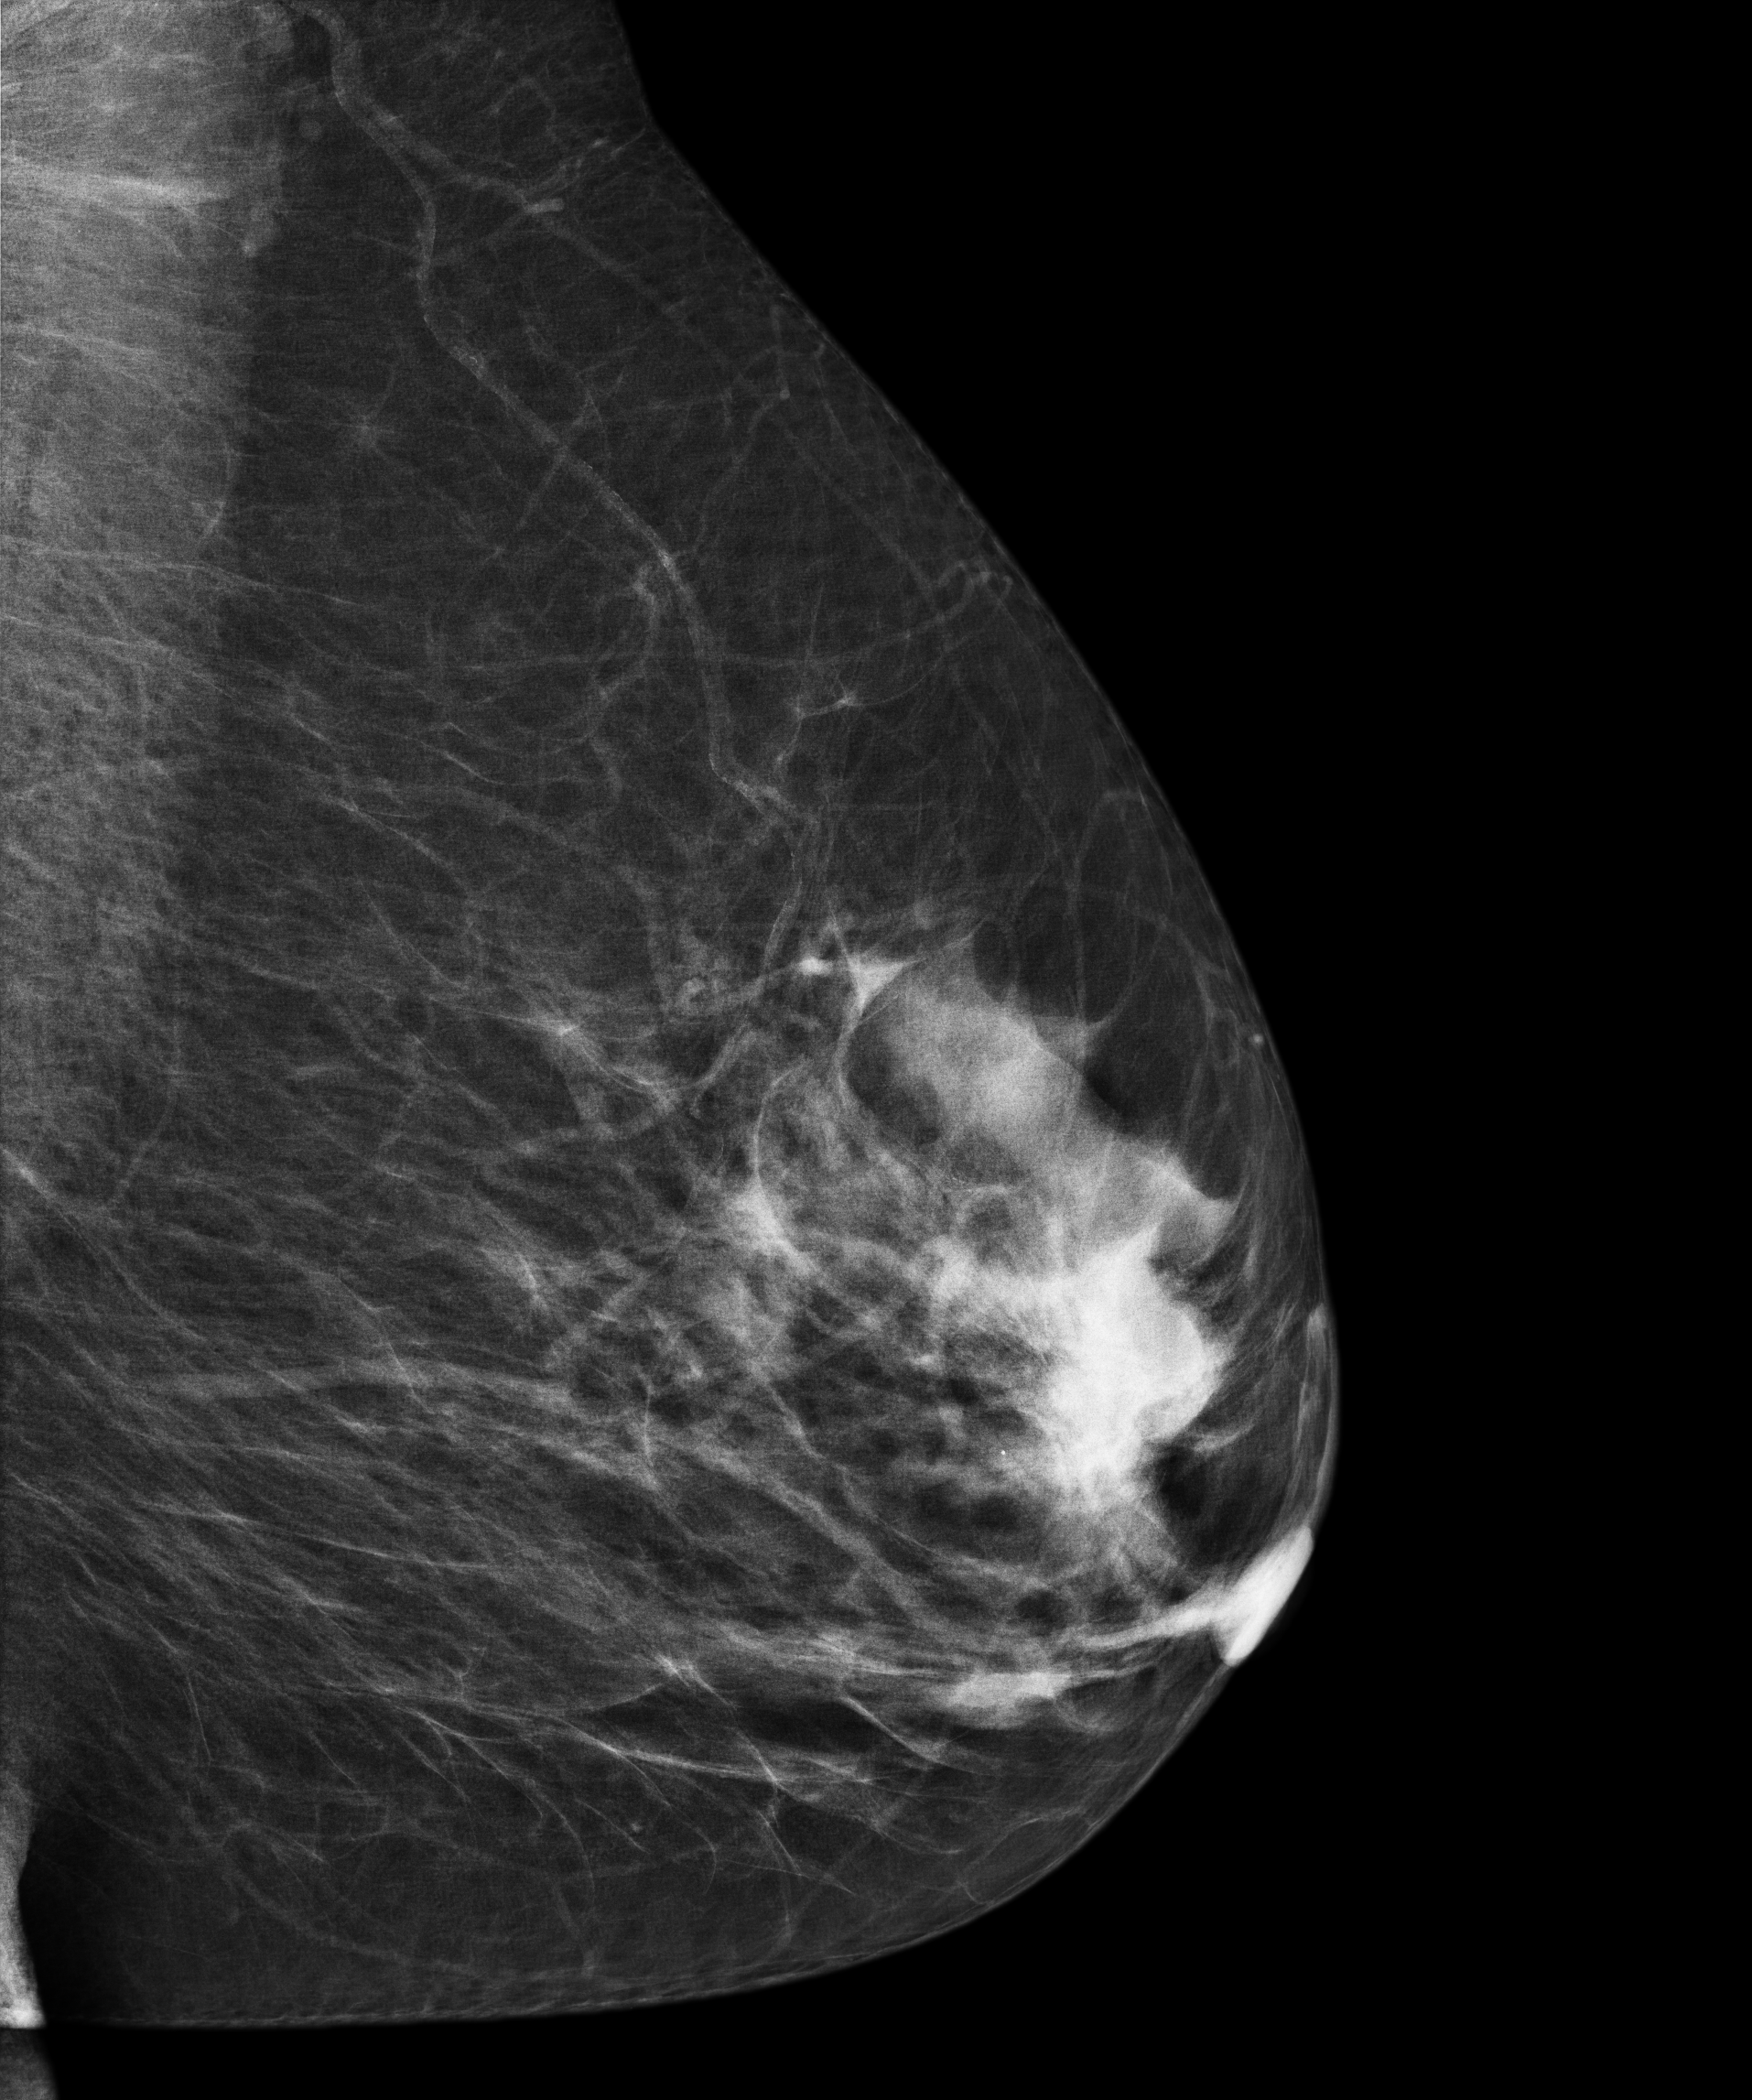
MLO mammogram of the left breast. 61 y/o patient.
This breast has a mass, histologically confirmed malignant.